Medio-lateral oblique mammogram of the left breast. 41-year-old patient.
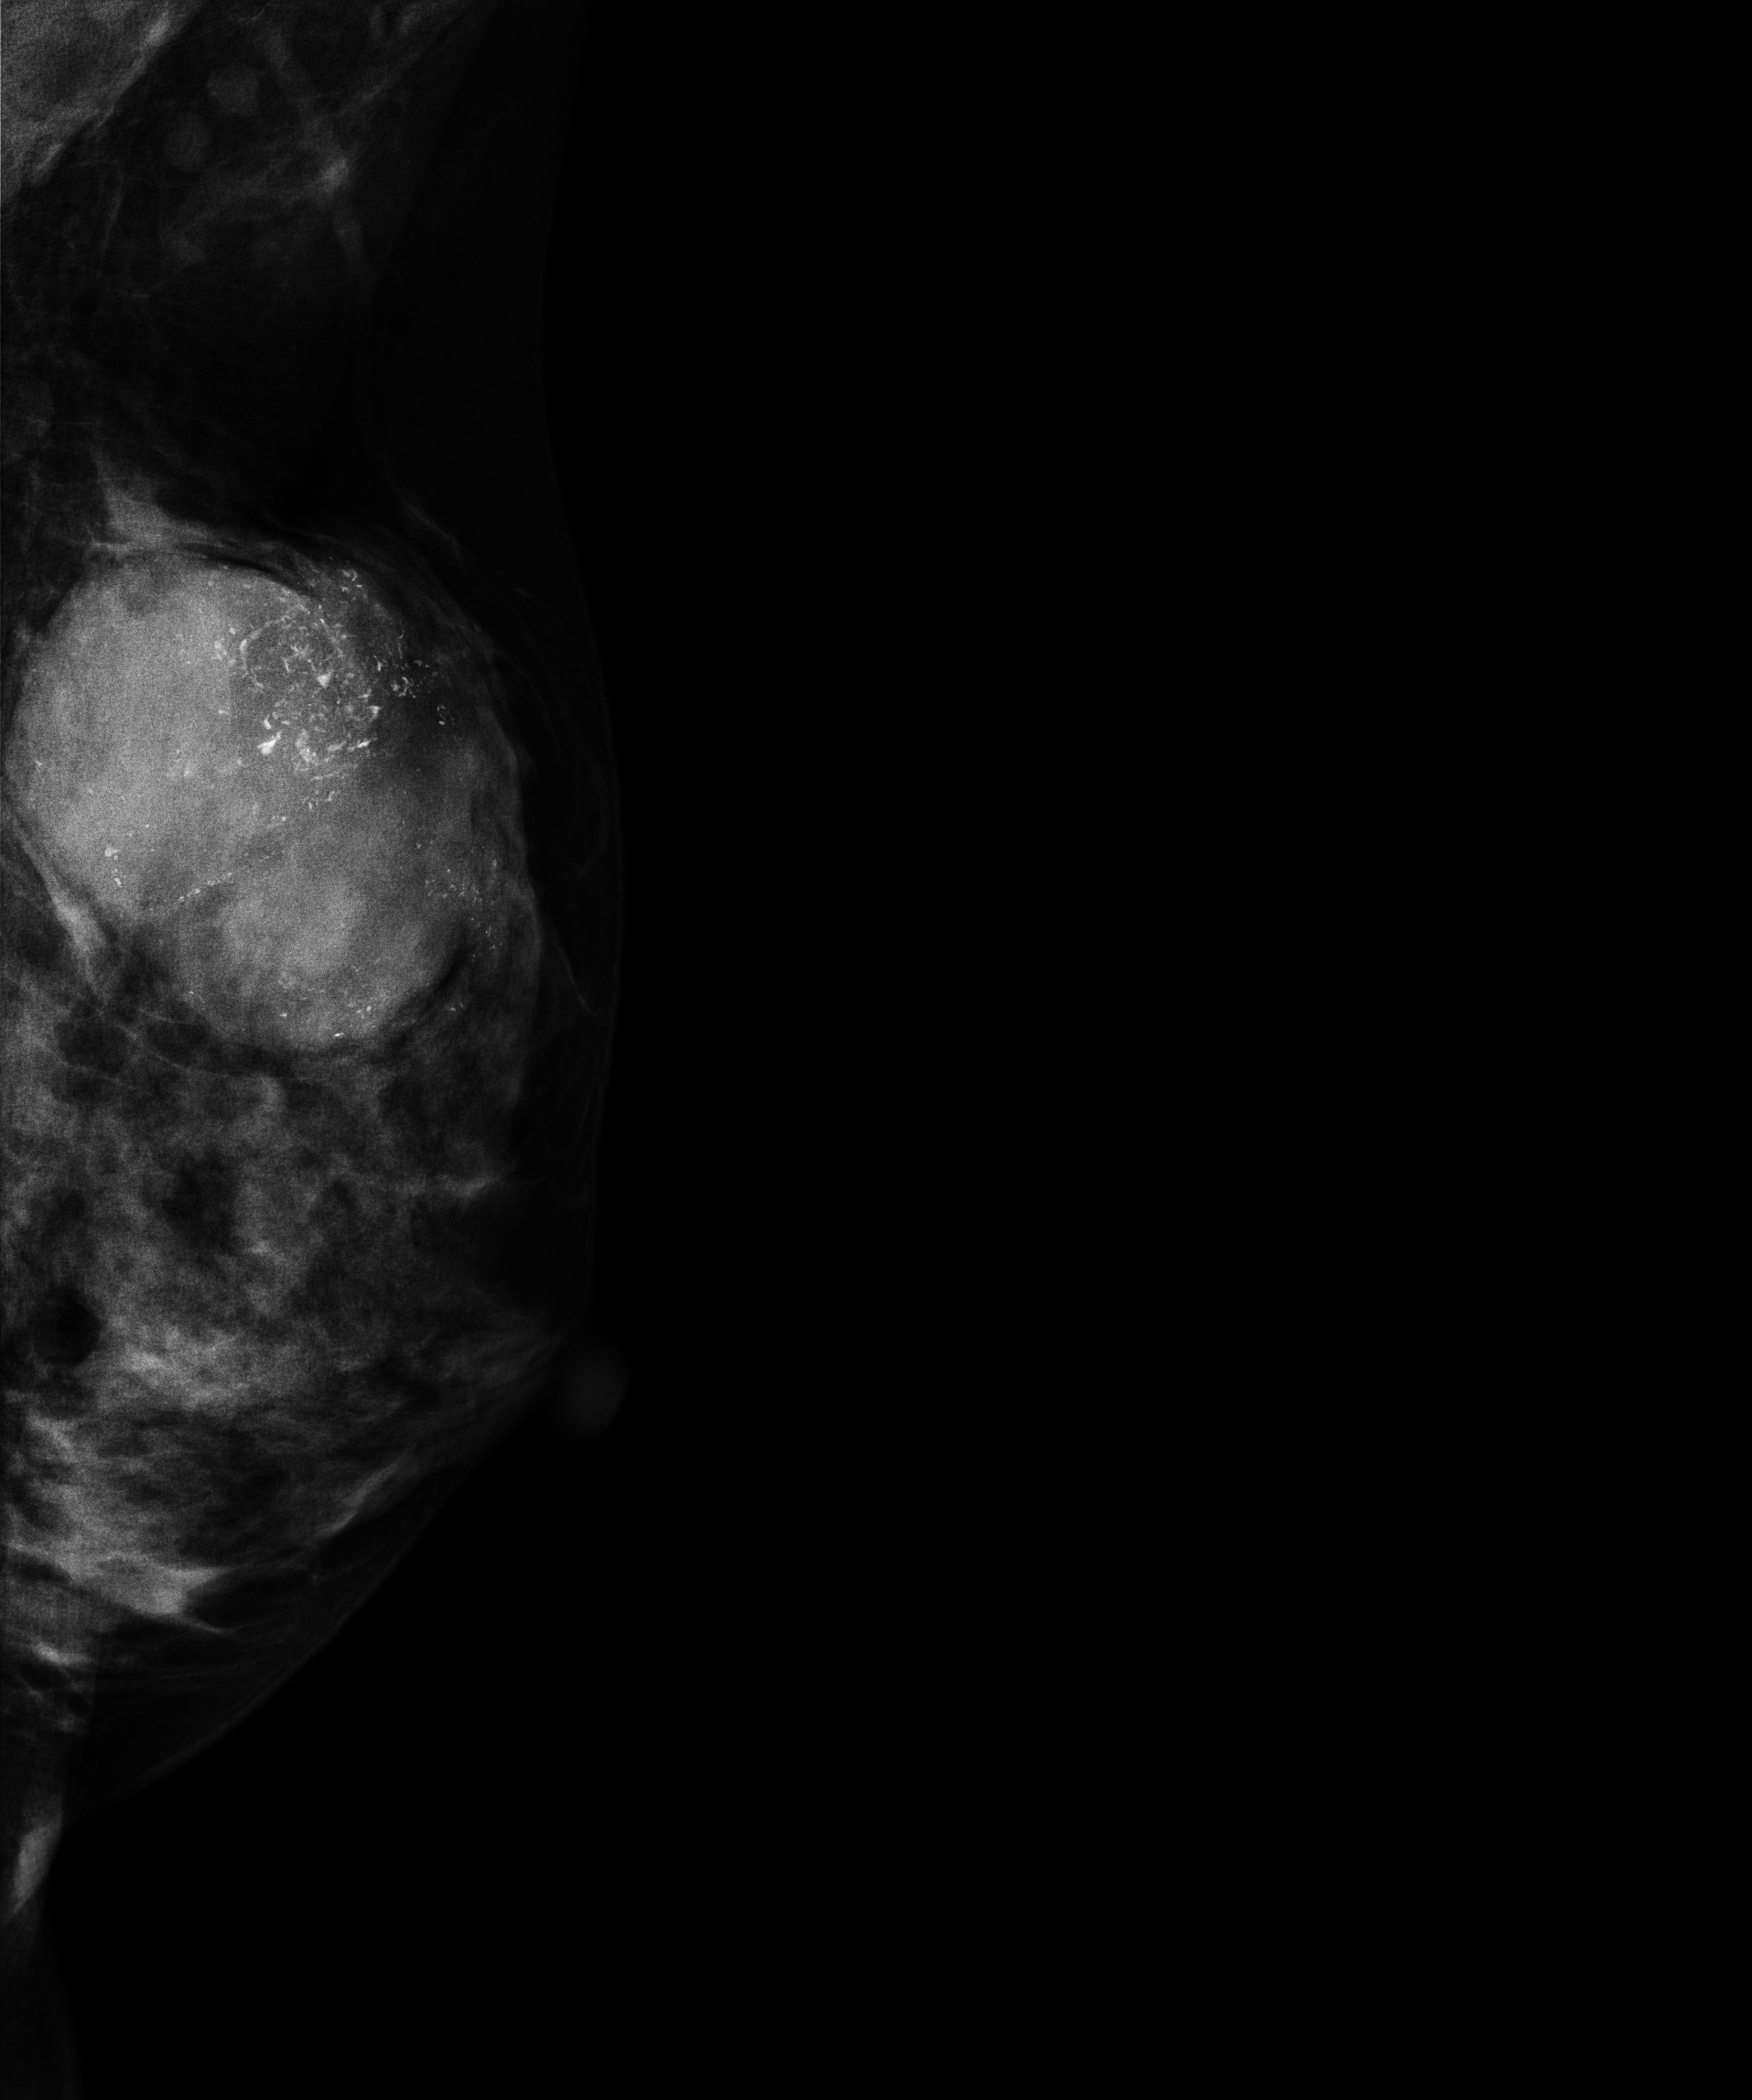
This breast has a mass and calcifications, biopsy-confirmed malignant.